Mammogram, right breast, cranio-caudal view. Patient age 46.
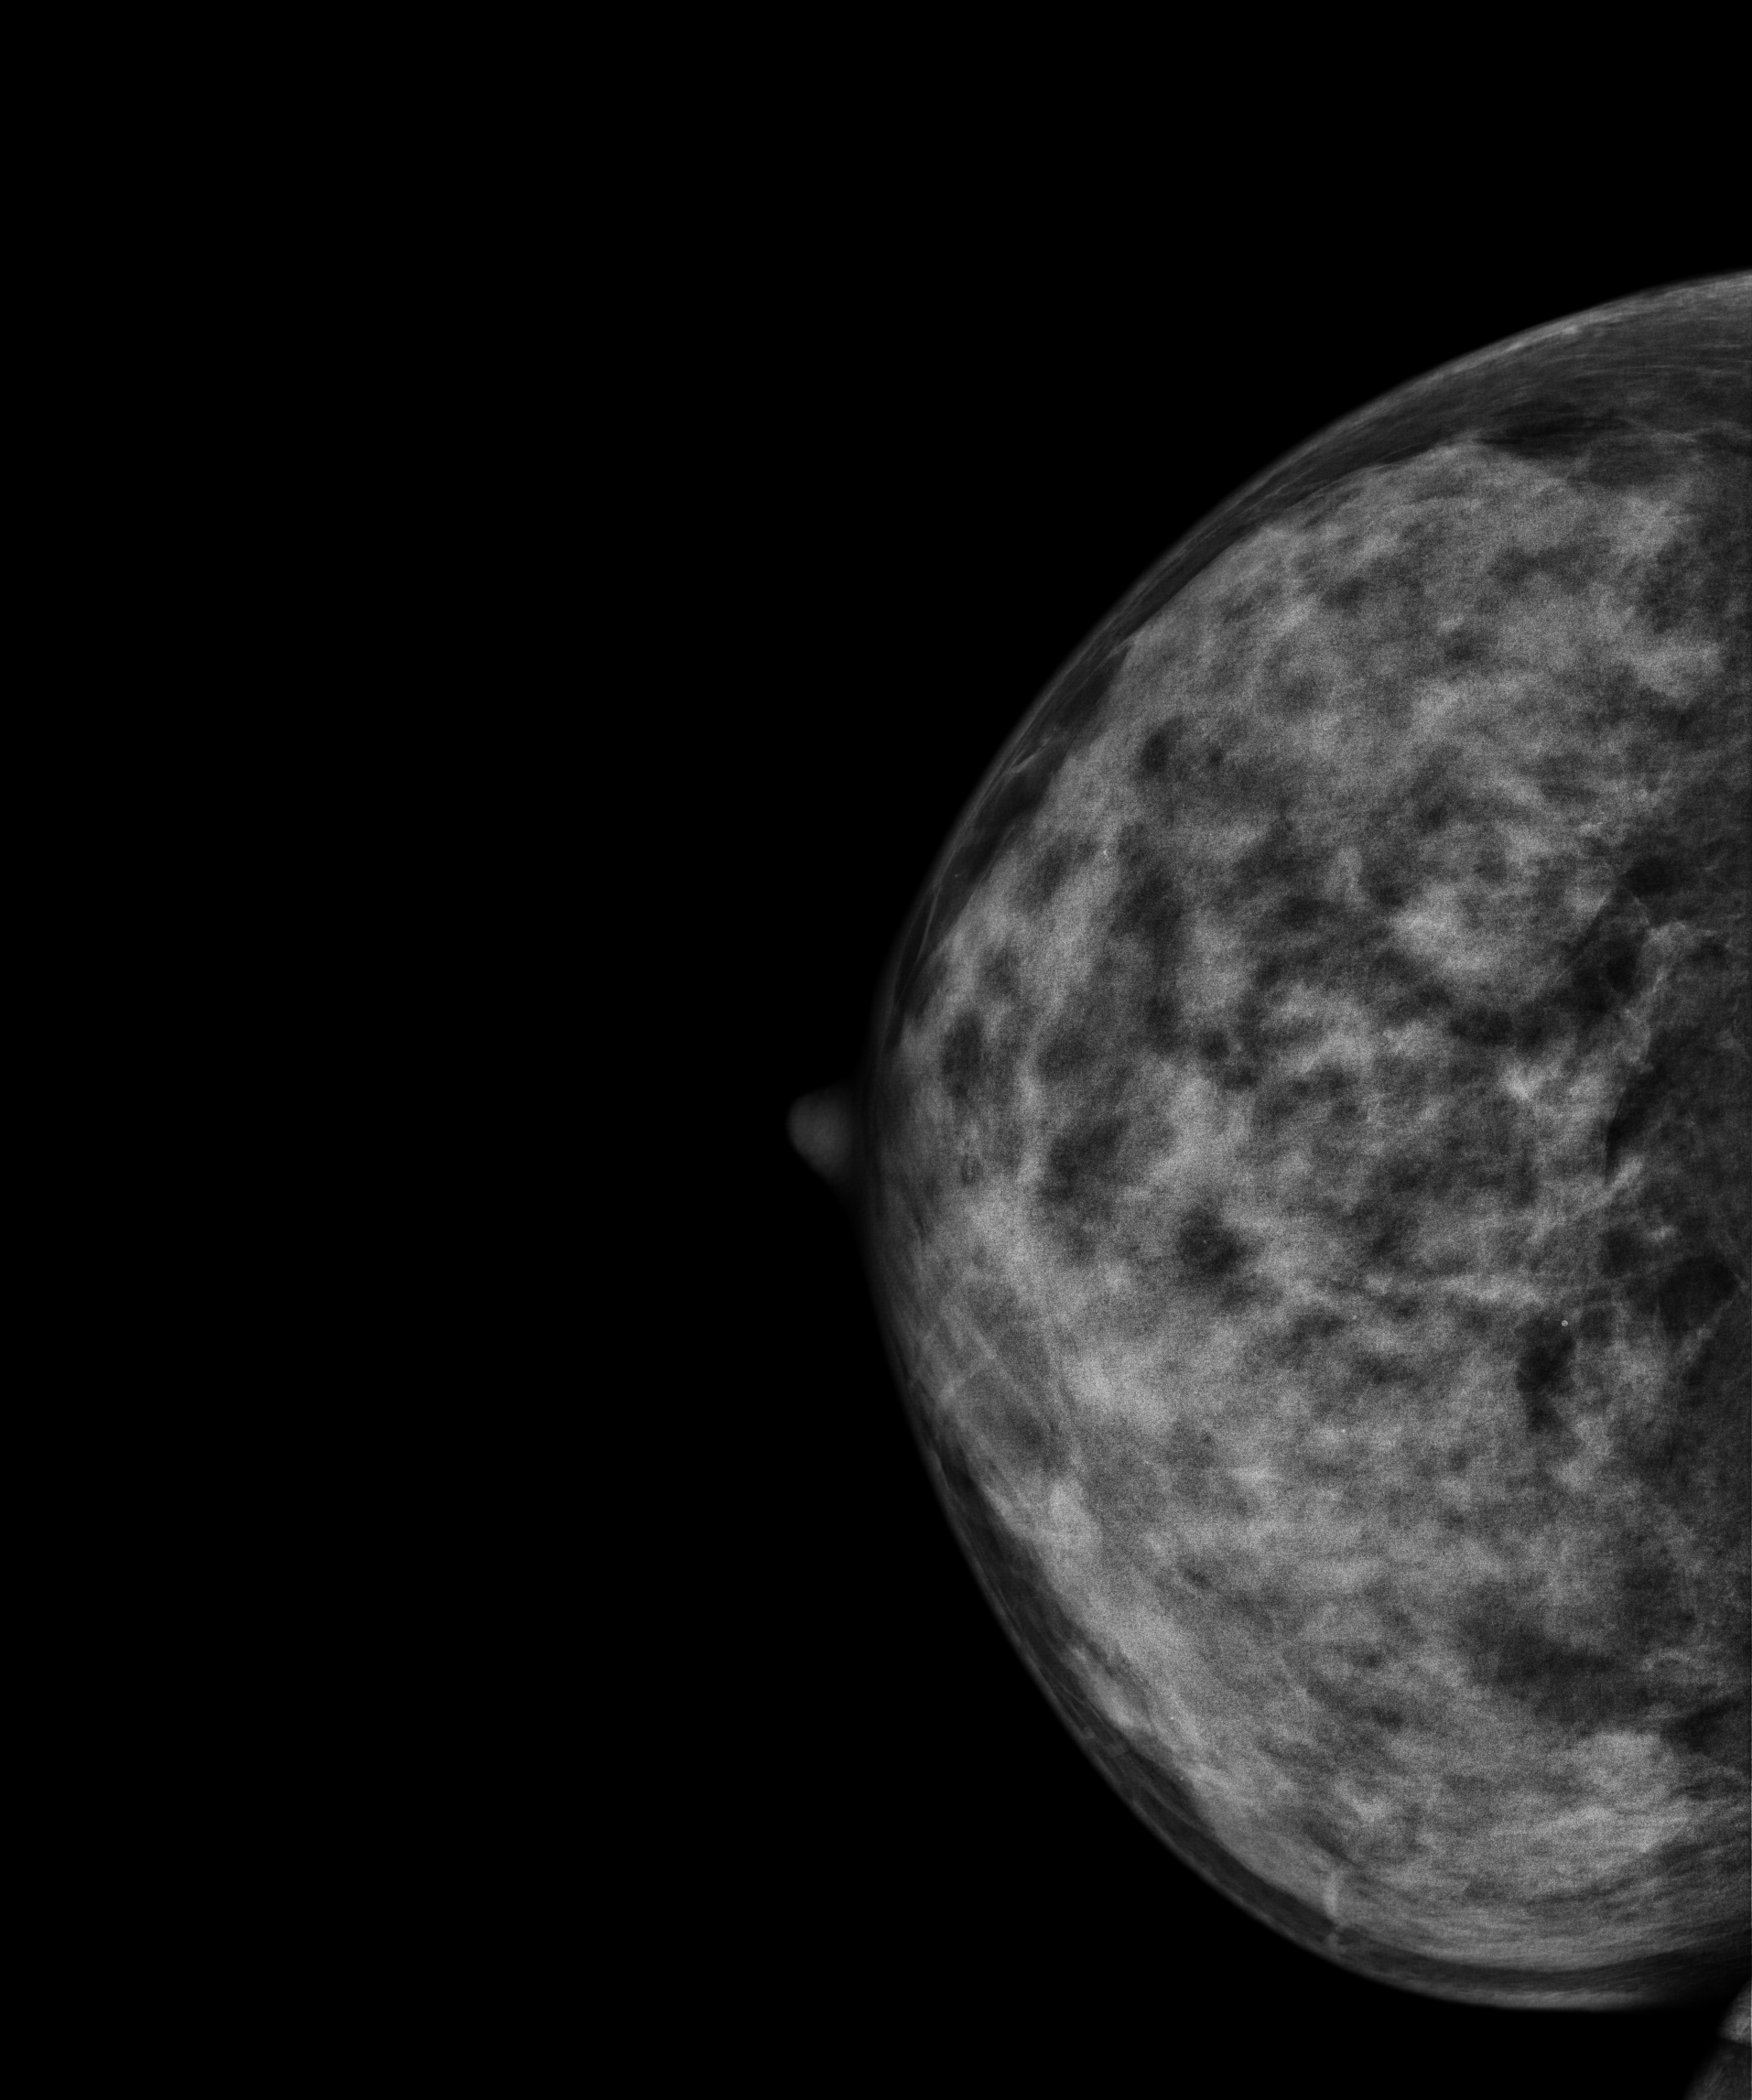
Contralateral breast — no documented abnormality on this side.